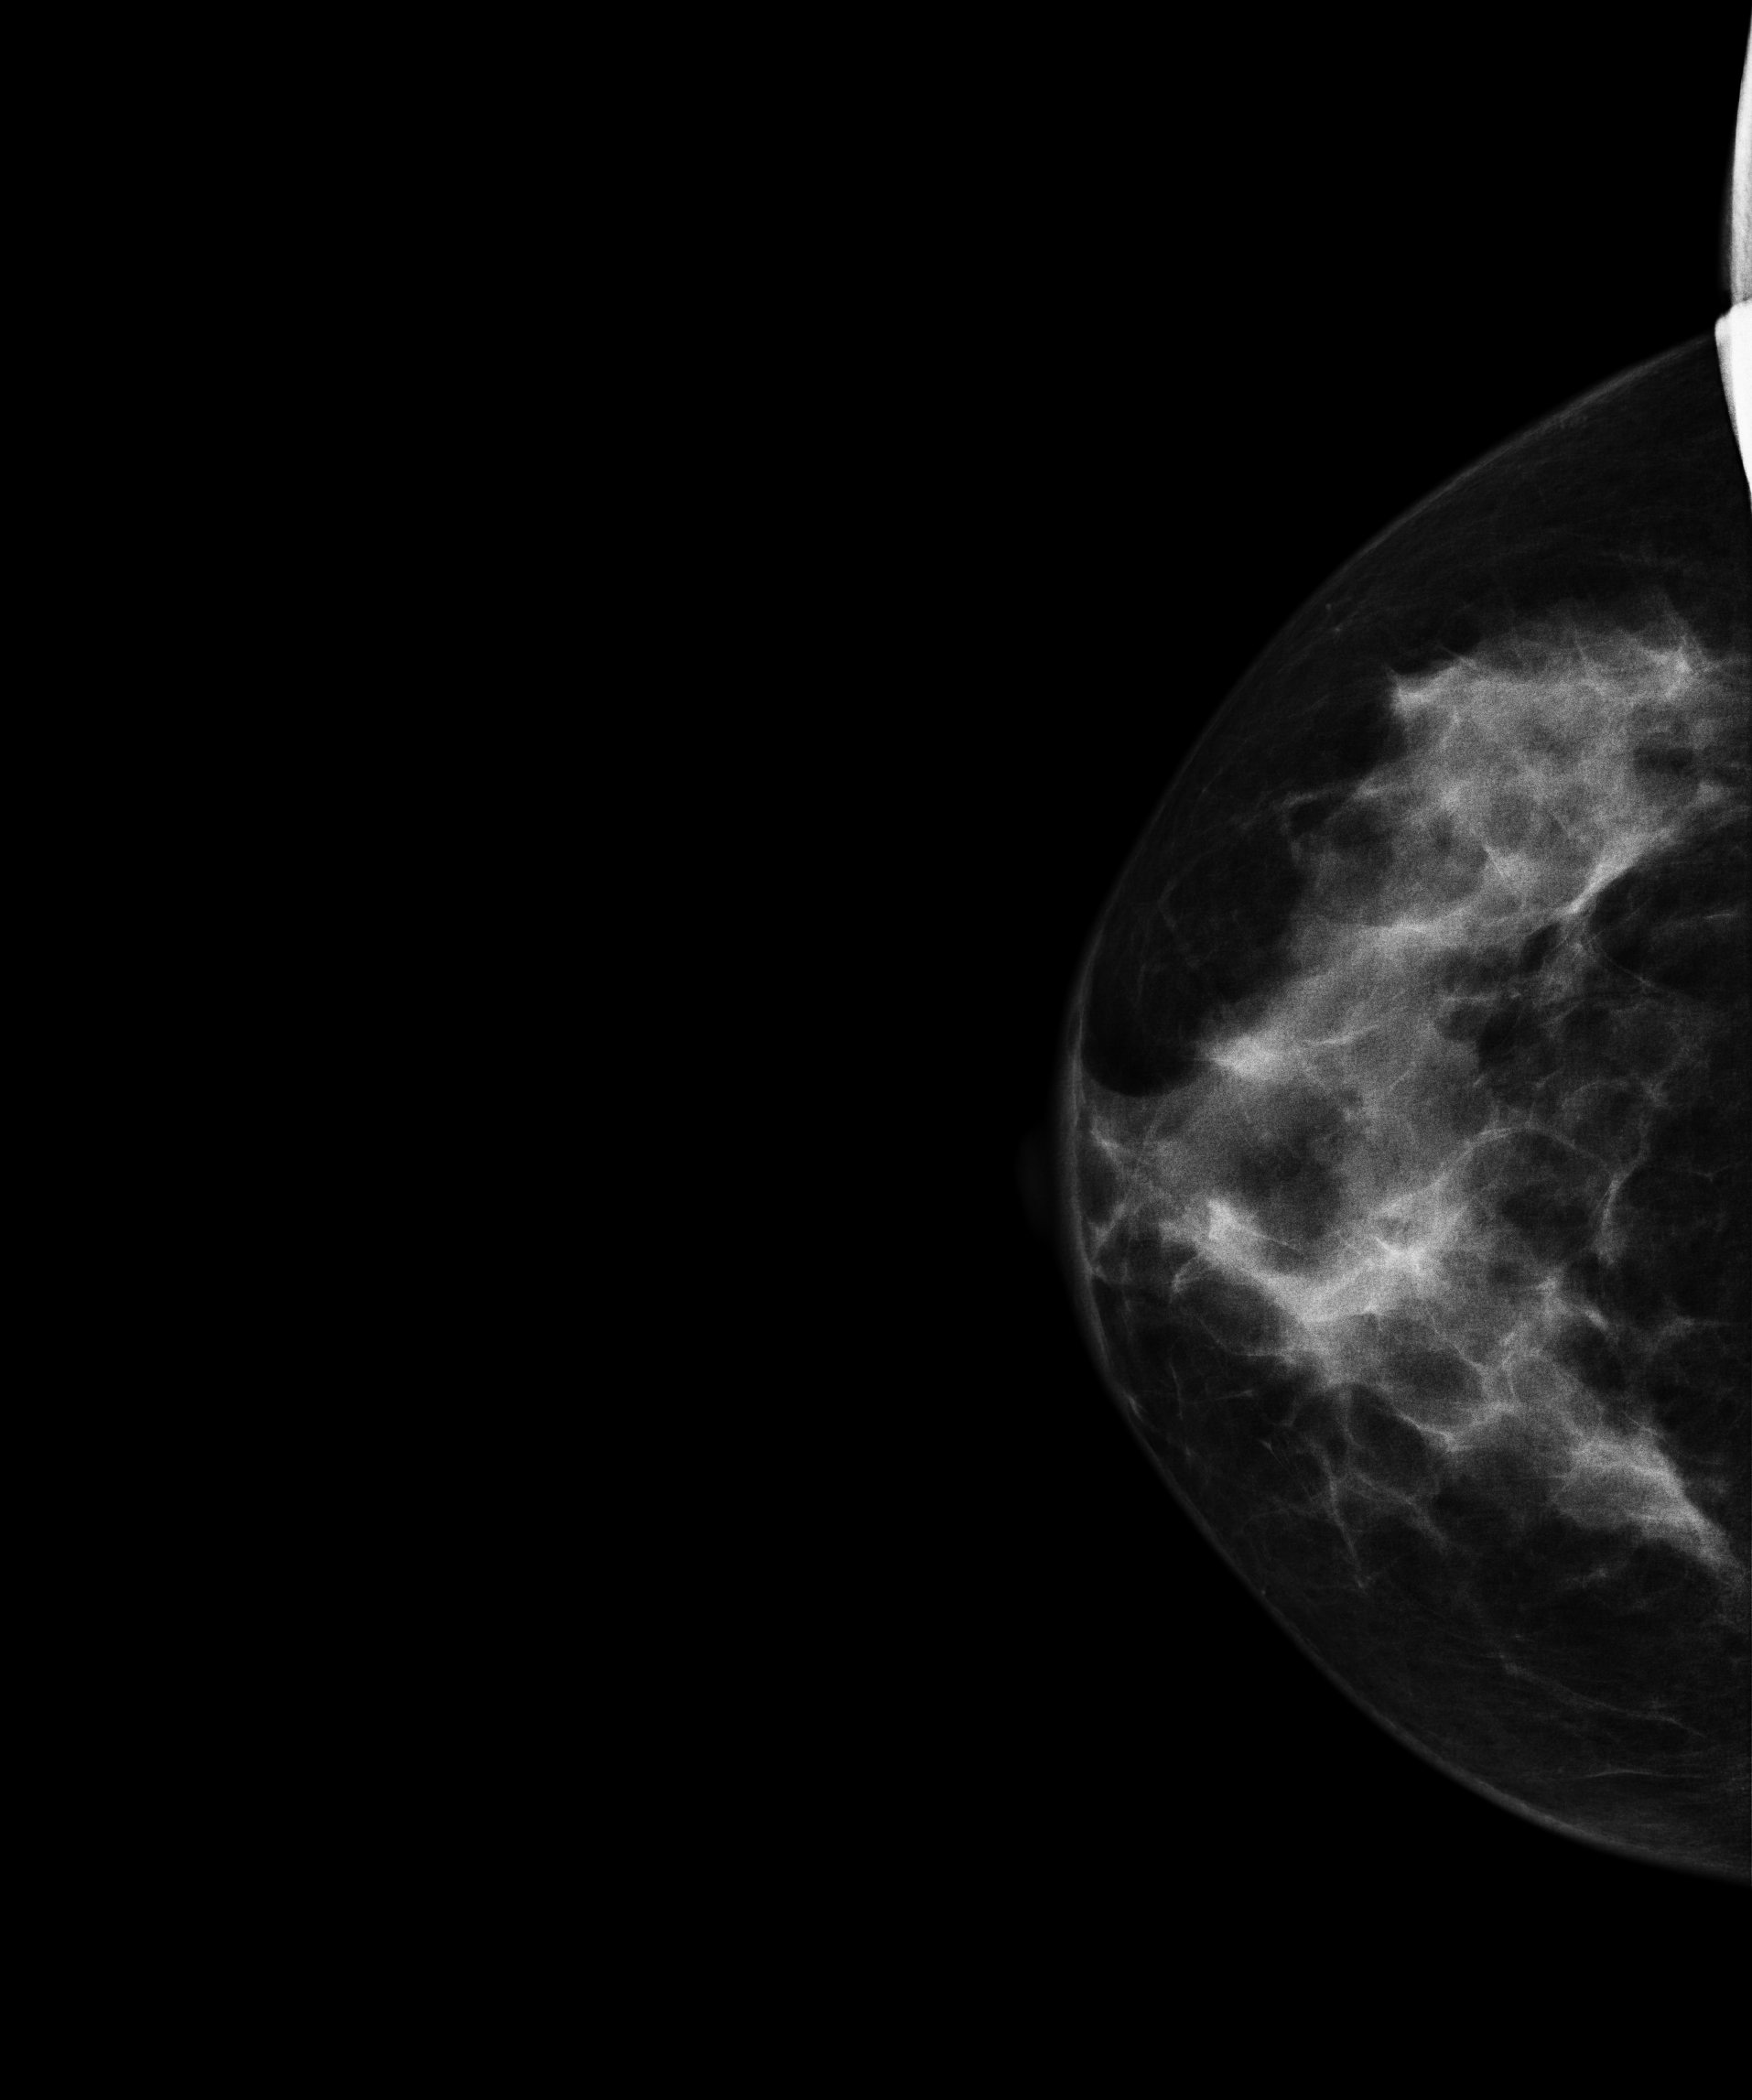
Digital mammography. Right breast, cranio-caudal projection. 48-year-old patient.
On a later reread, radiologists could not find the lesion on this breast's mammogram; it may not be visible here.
This breast has a mass, pathology-confirmed benign.